Digital mammography. Left breast, cranio-caudal projection. 38-year-old patient.
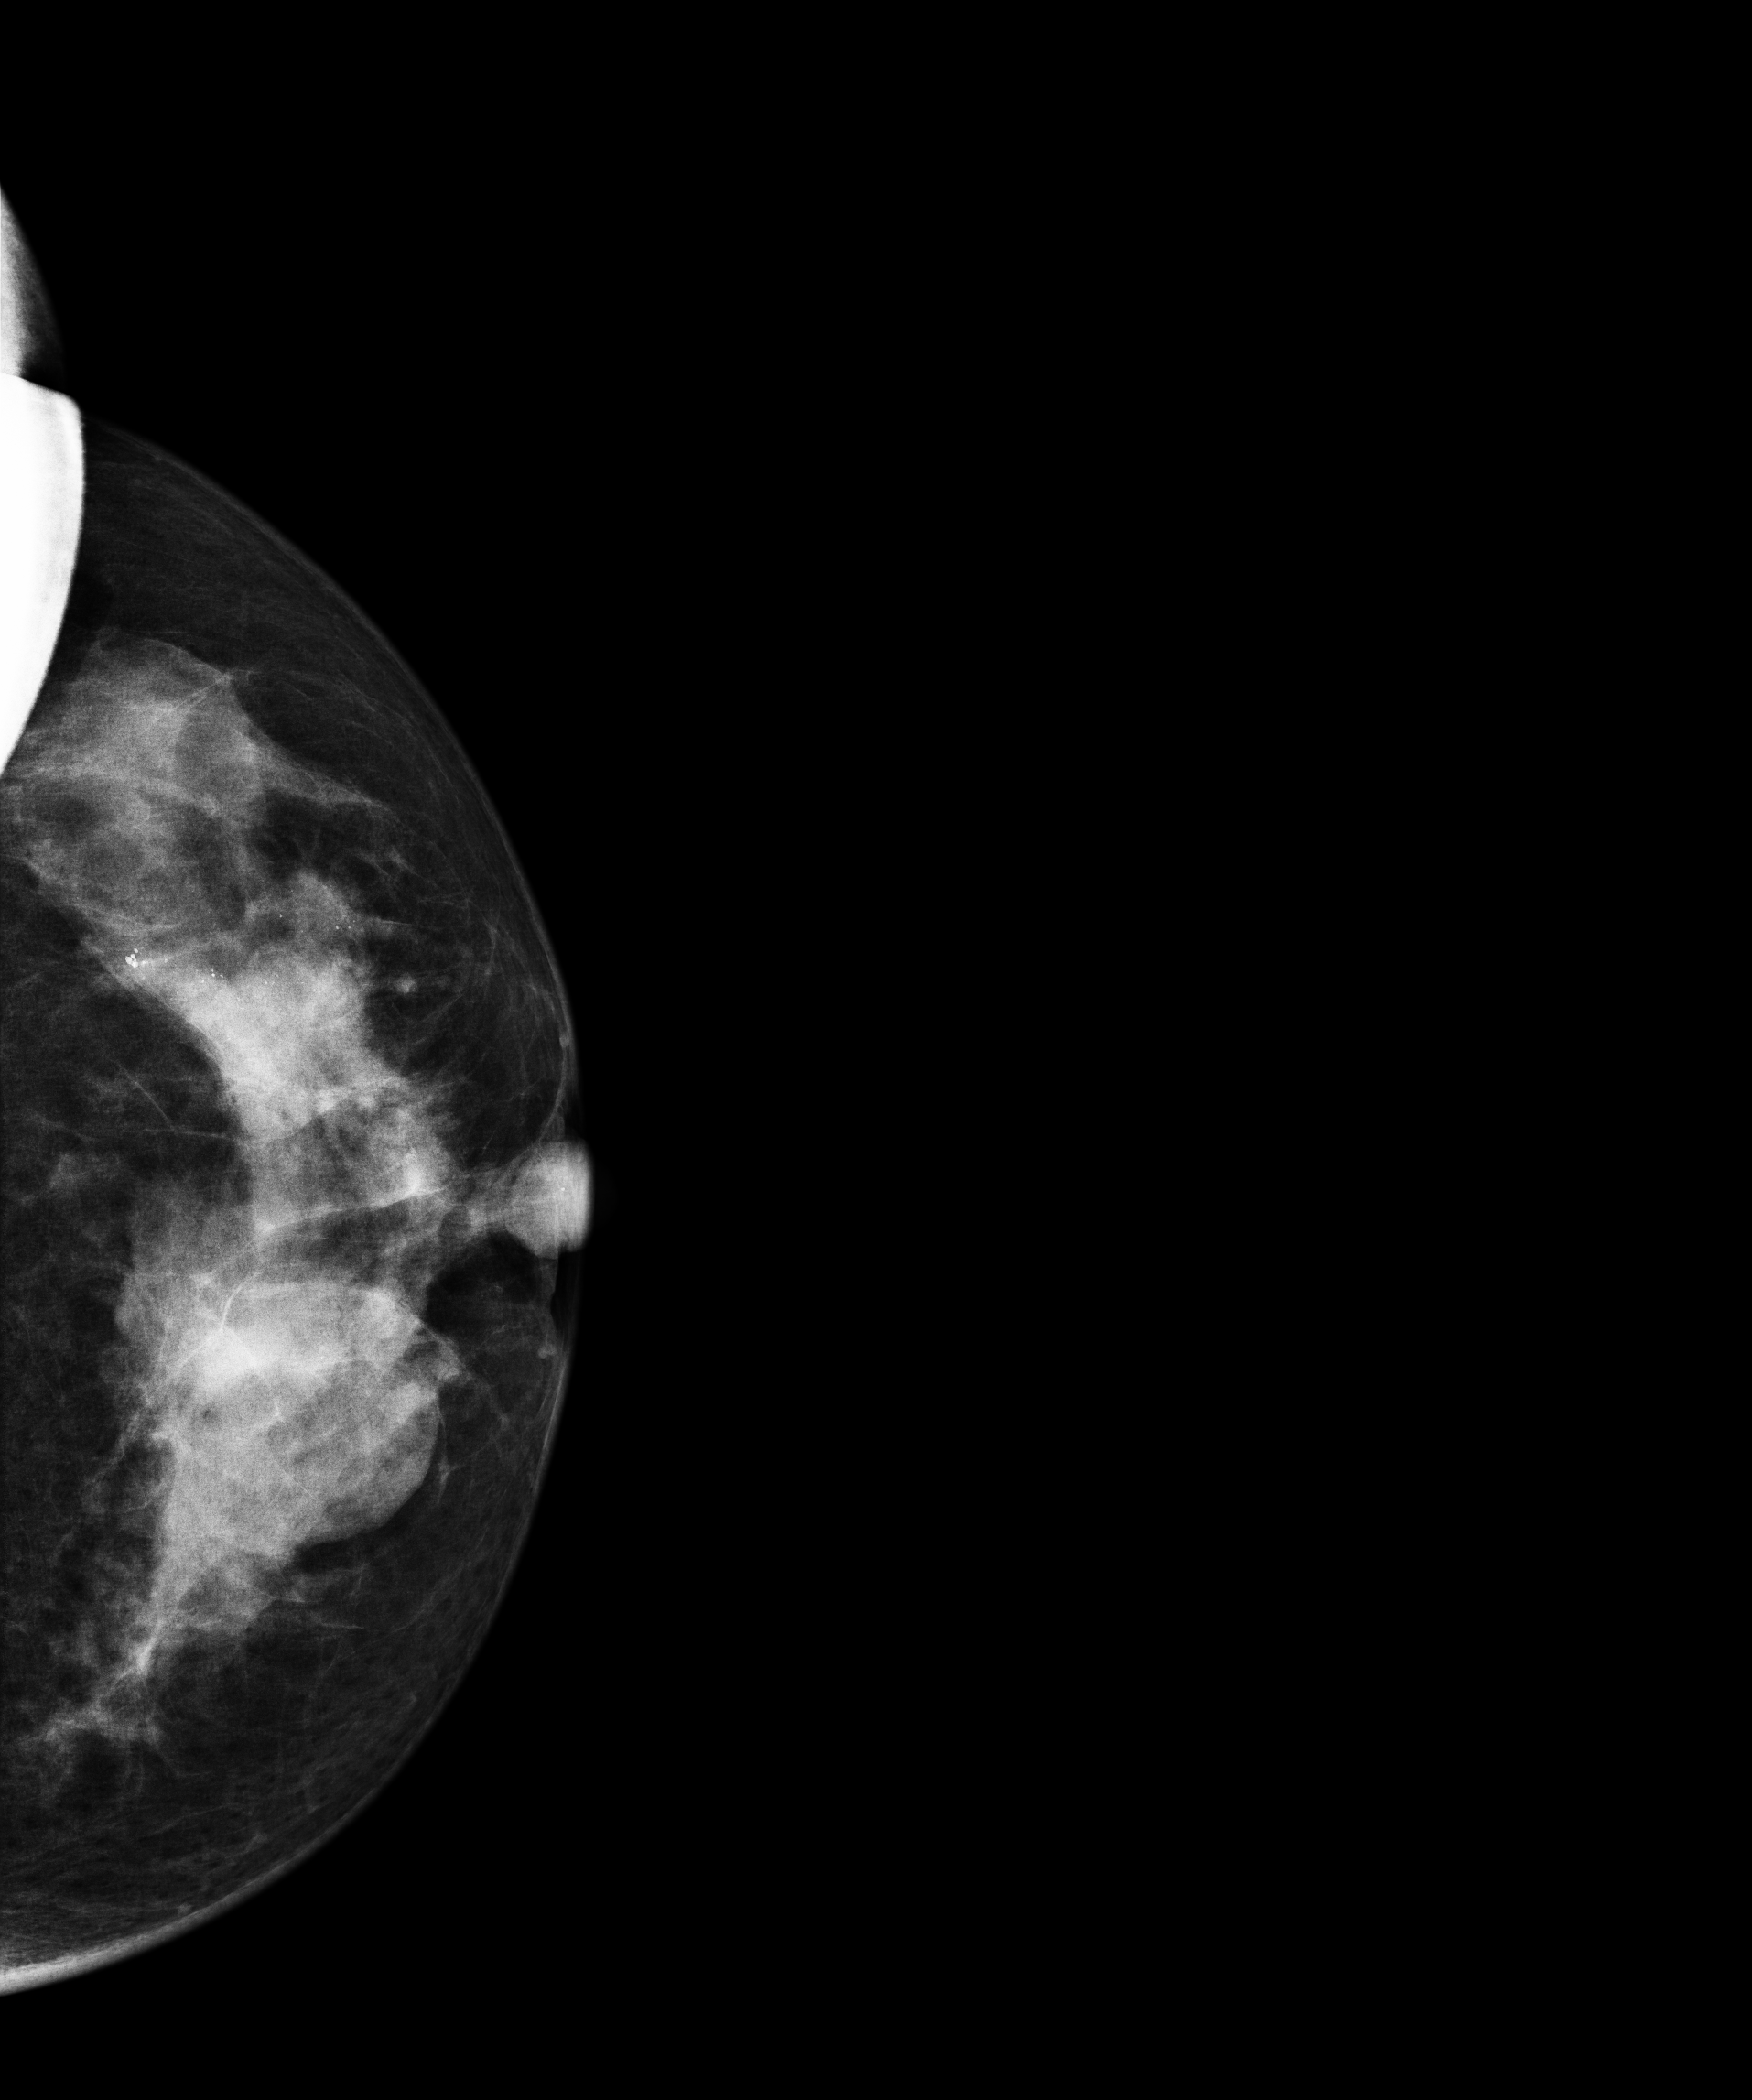
This breast has a mass and calcifications, biopsy-confirmed malignant.